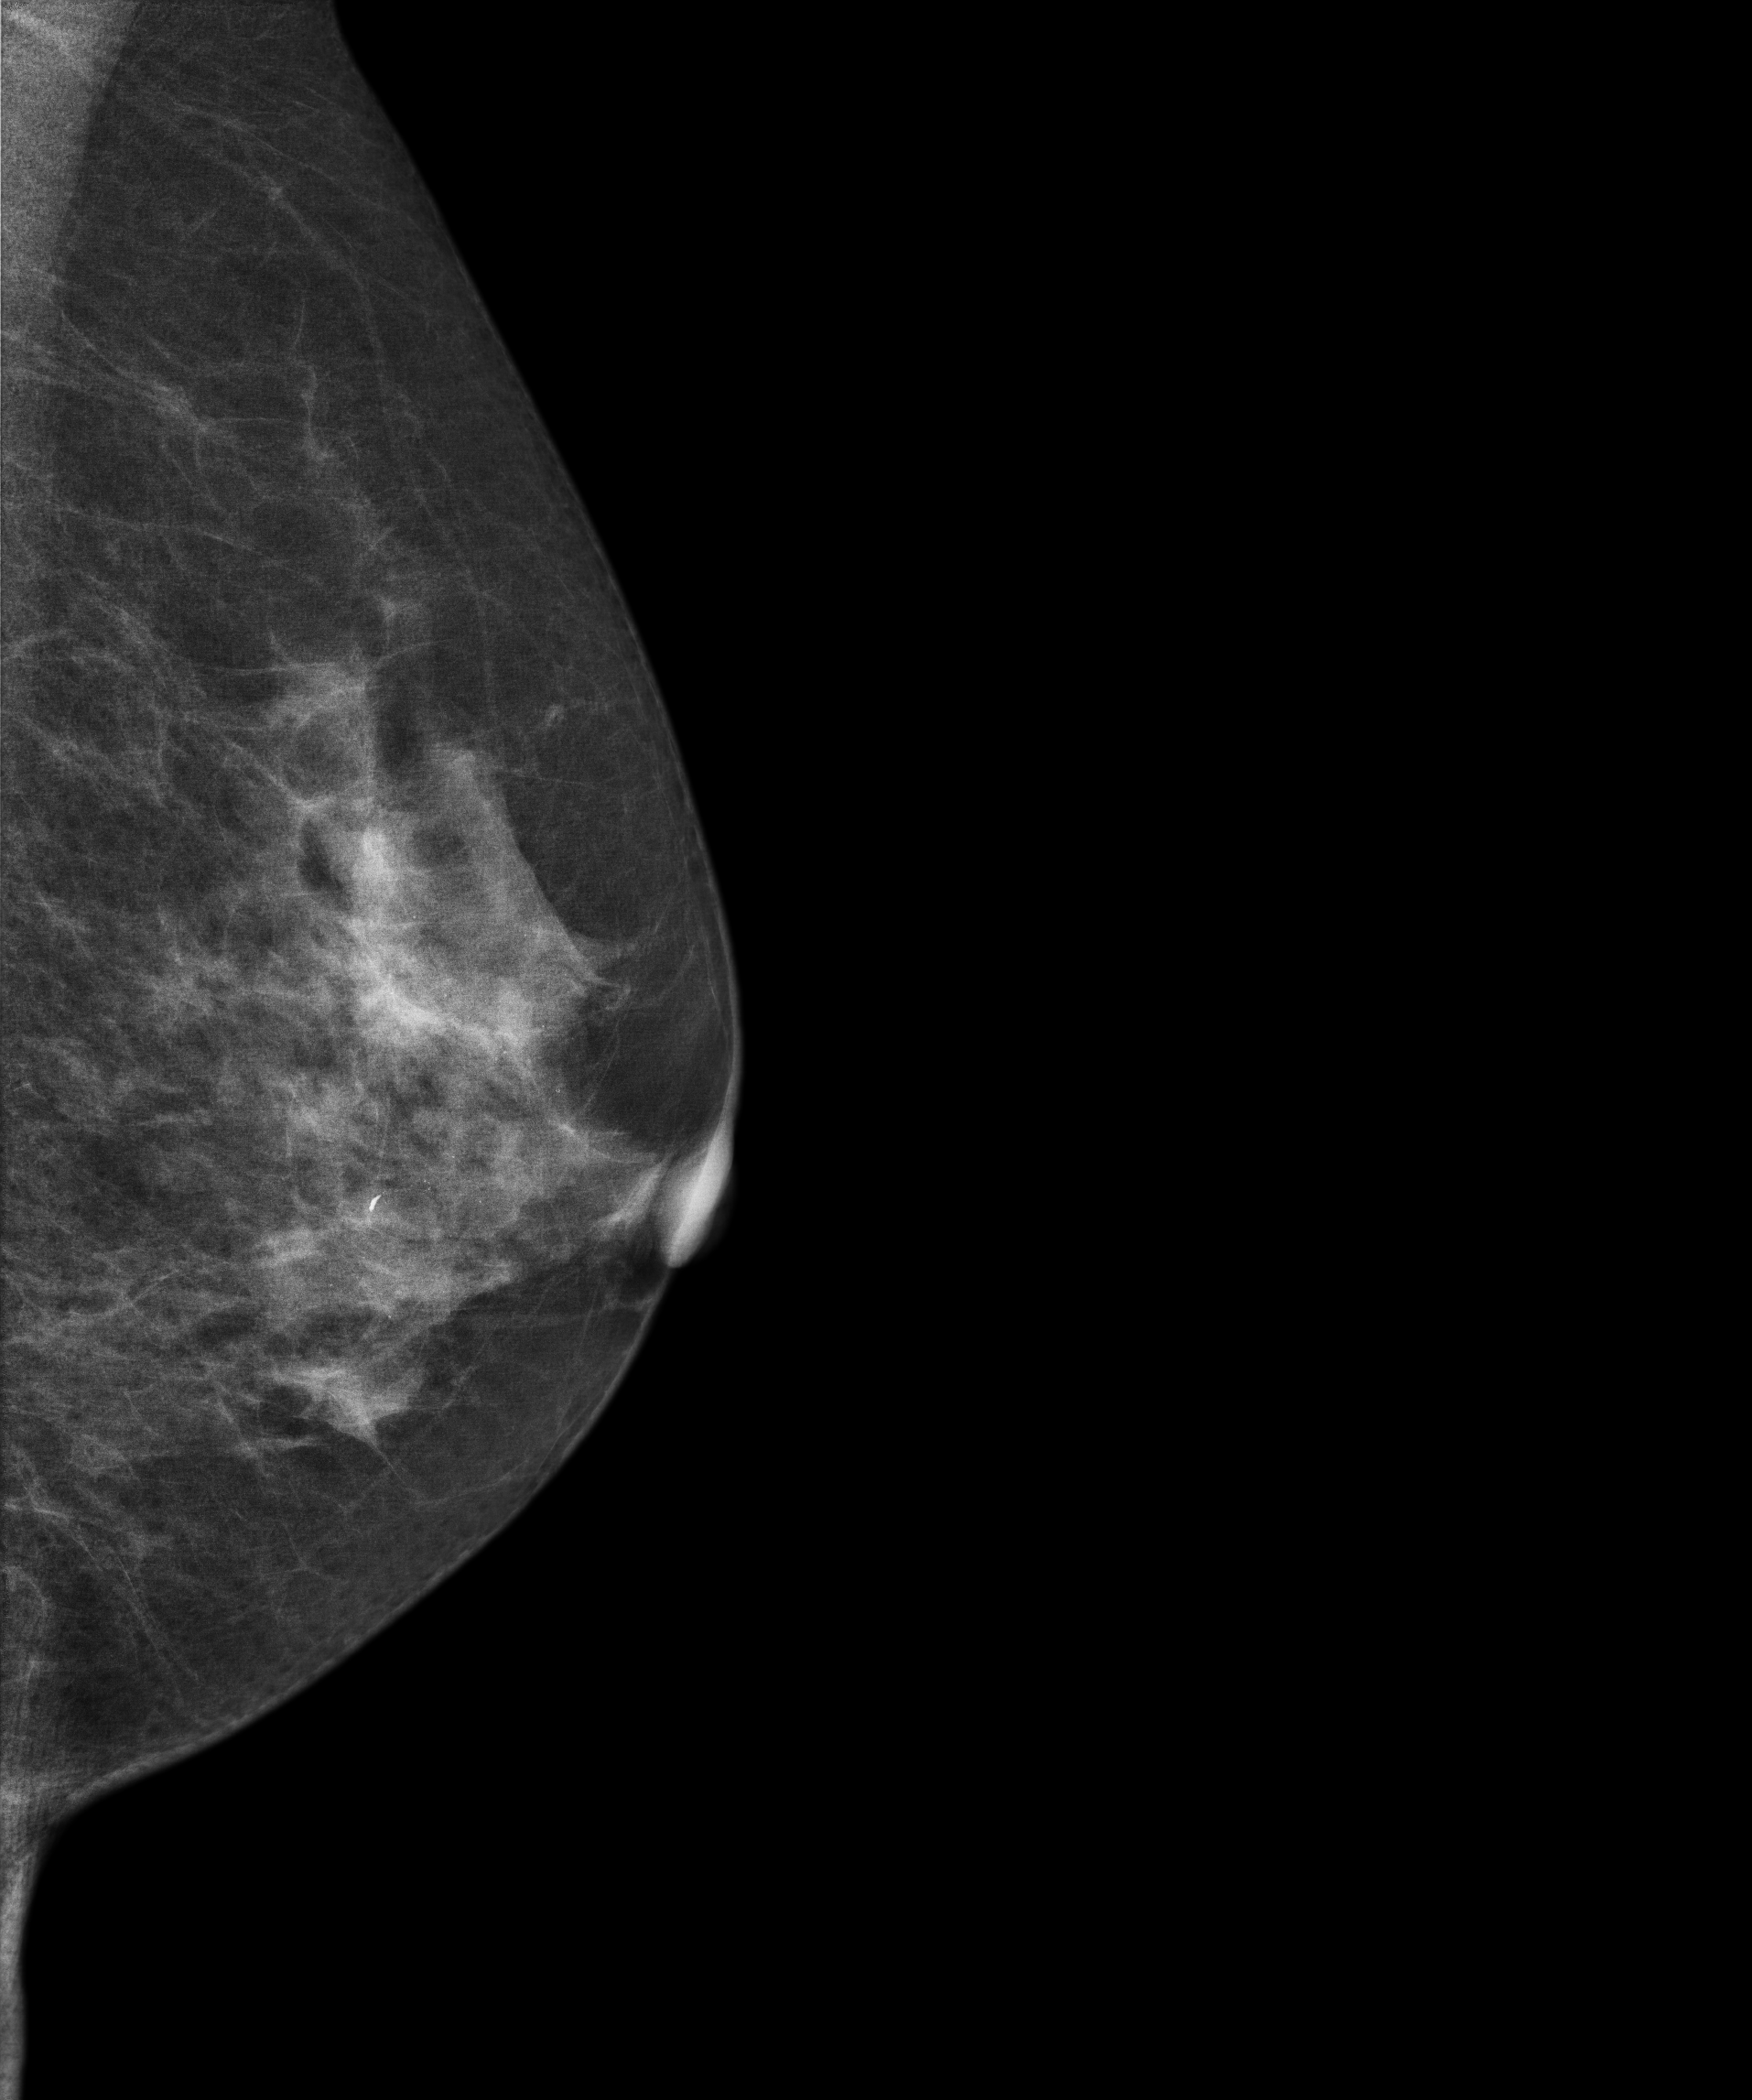
Mammogram — left medio-lateral oblique. Patient age 55.
Contralateral breast — no documented abnormality on this side.